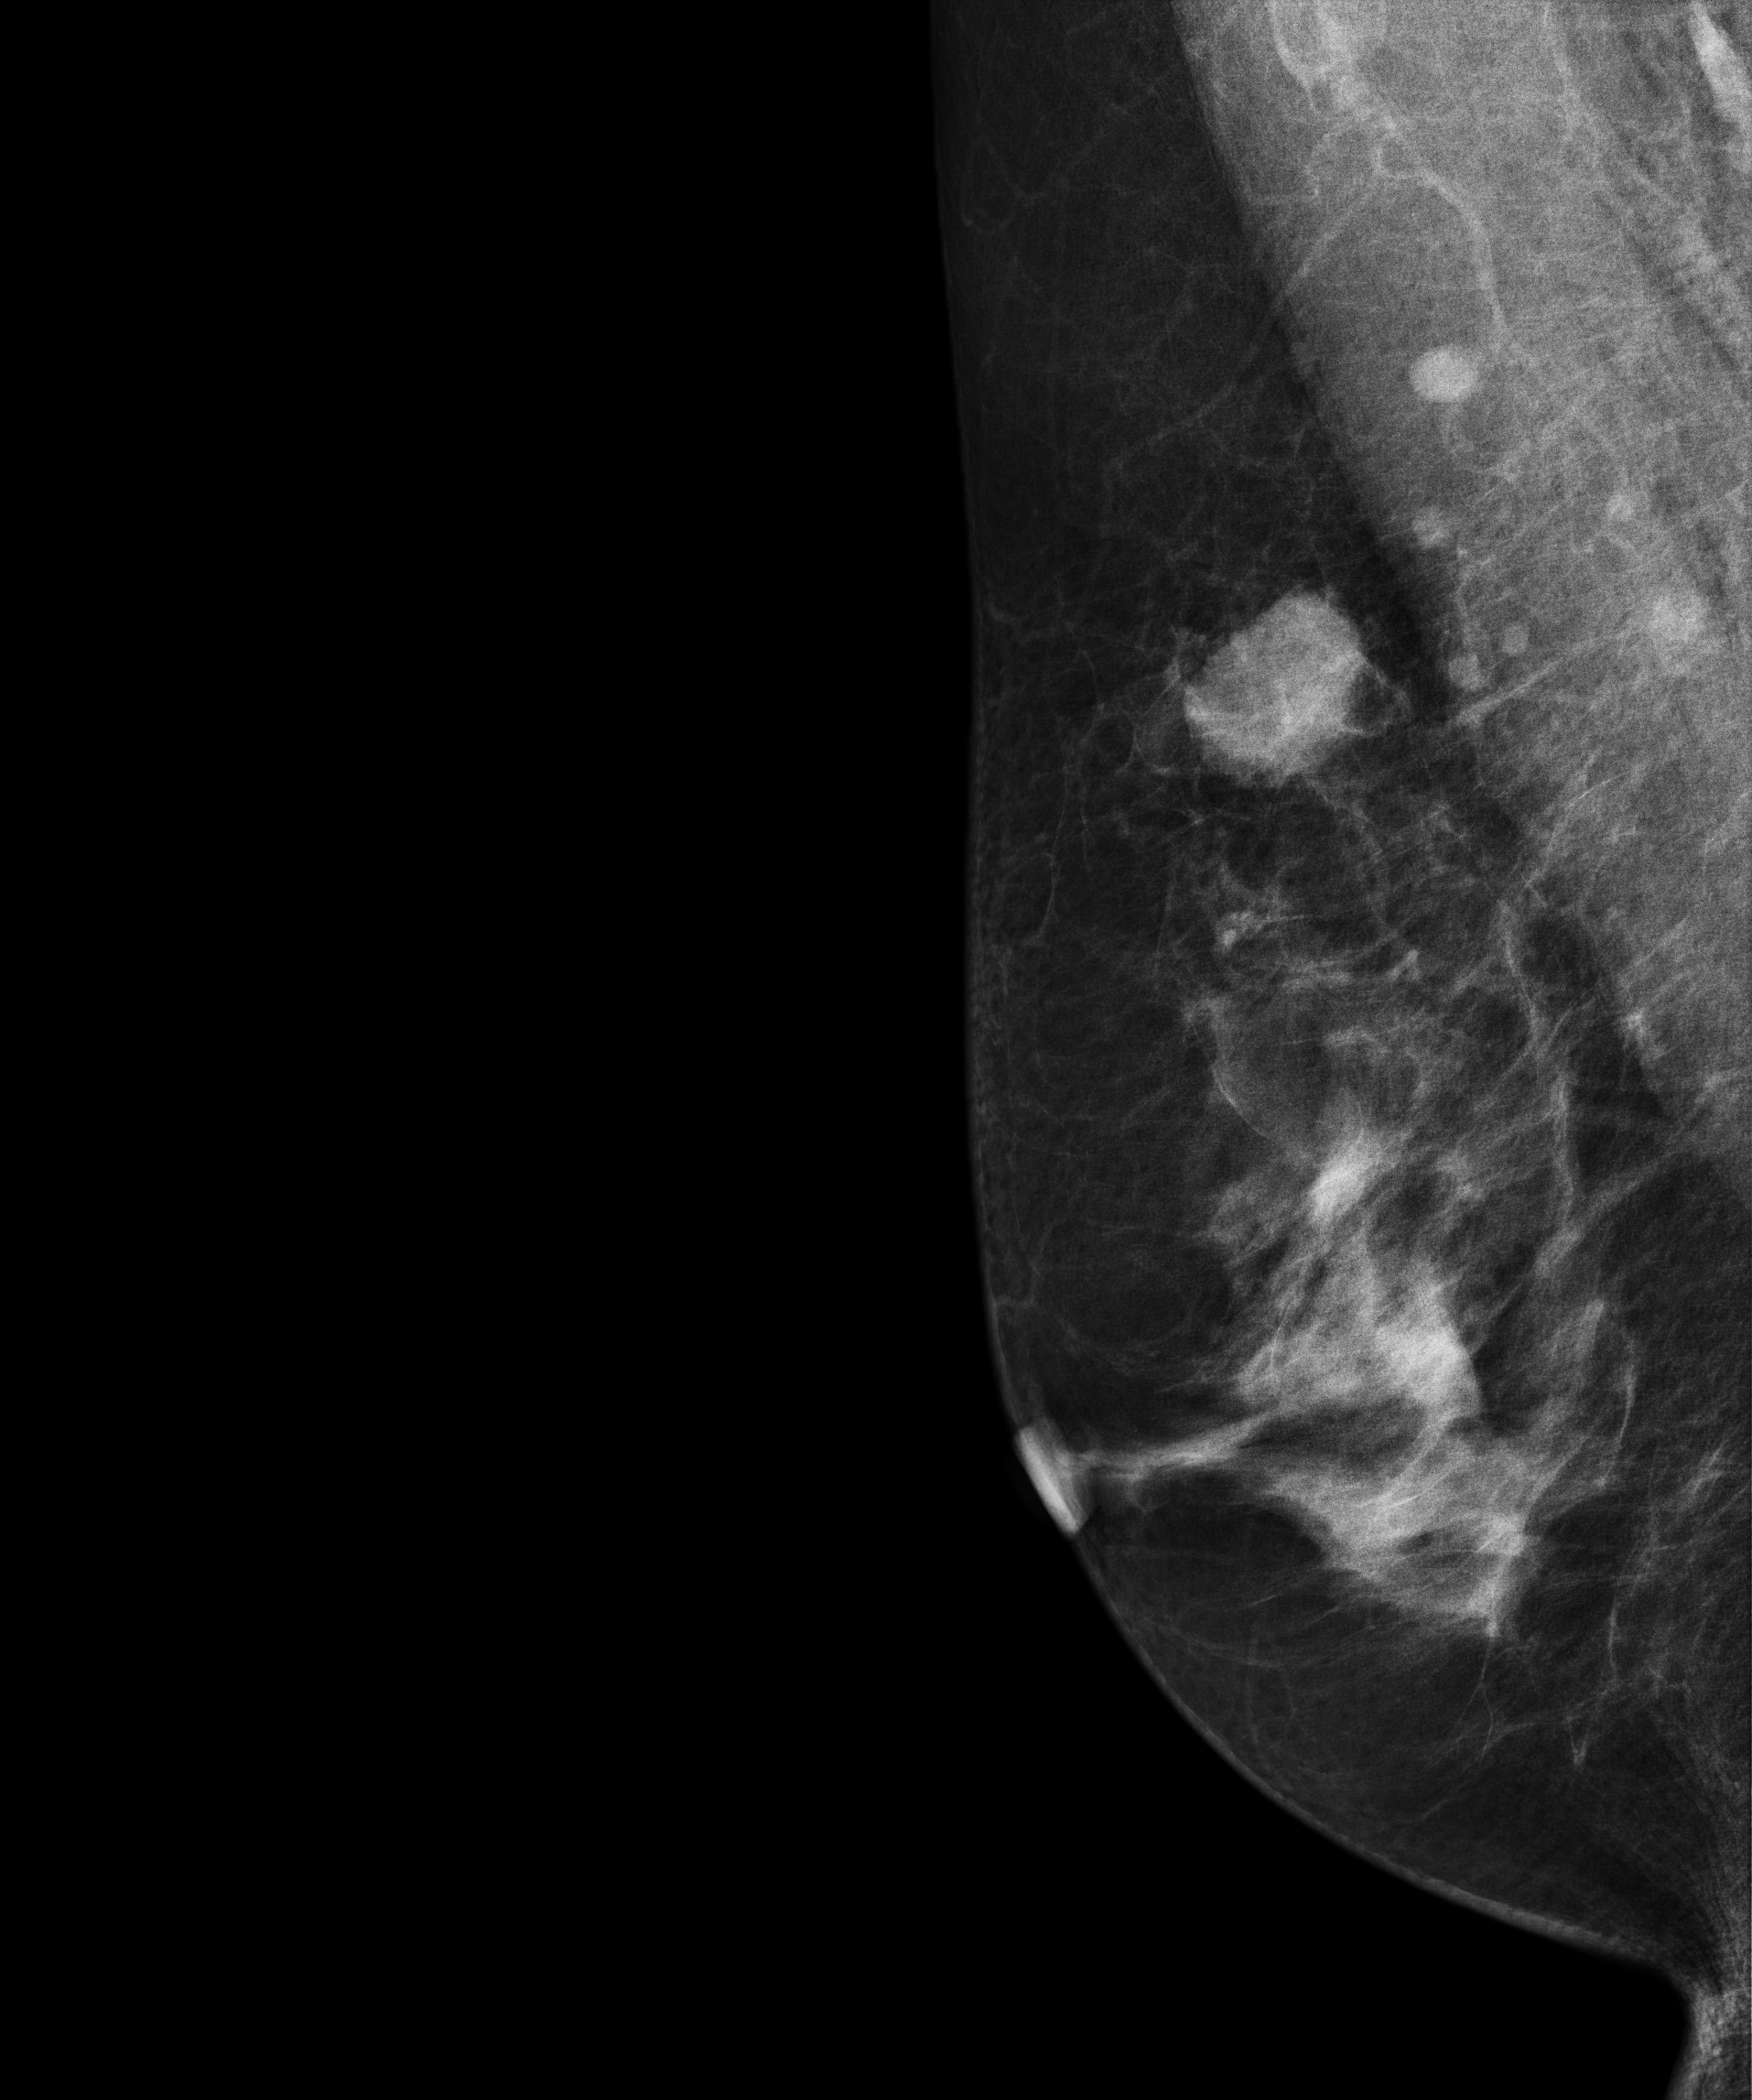
Digital mammography. Right breast, MLO projection. 65 y/o patient.
This breast has a mass, pathology-confirmed malignant. Molecular subtype: triple-negative.